CC mammogram of the left breast. 60-year-old patient.
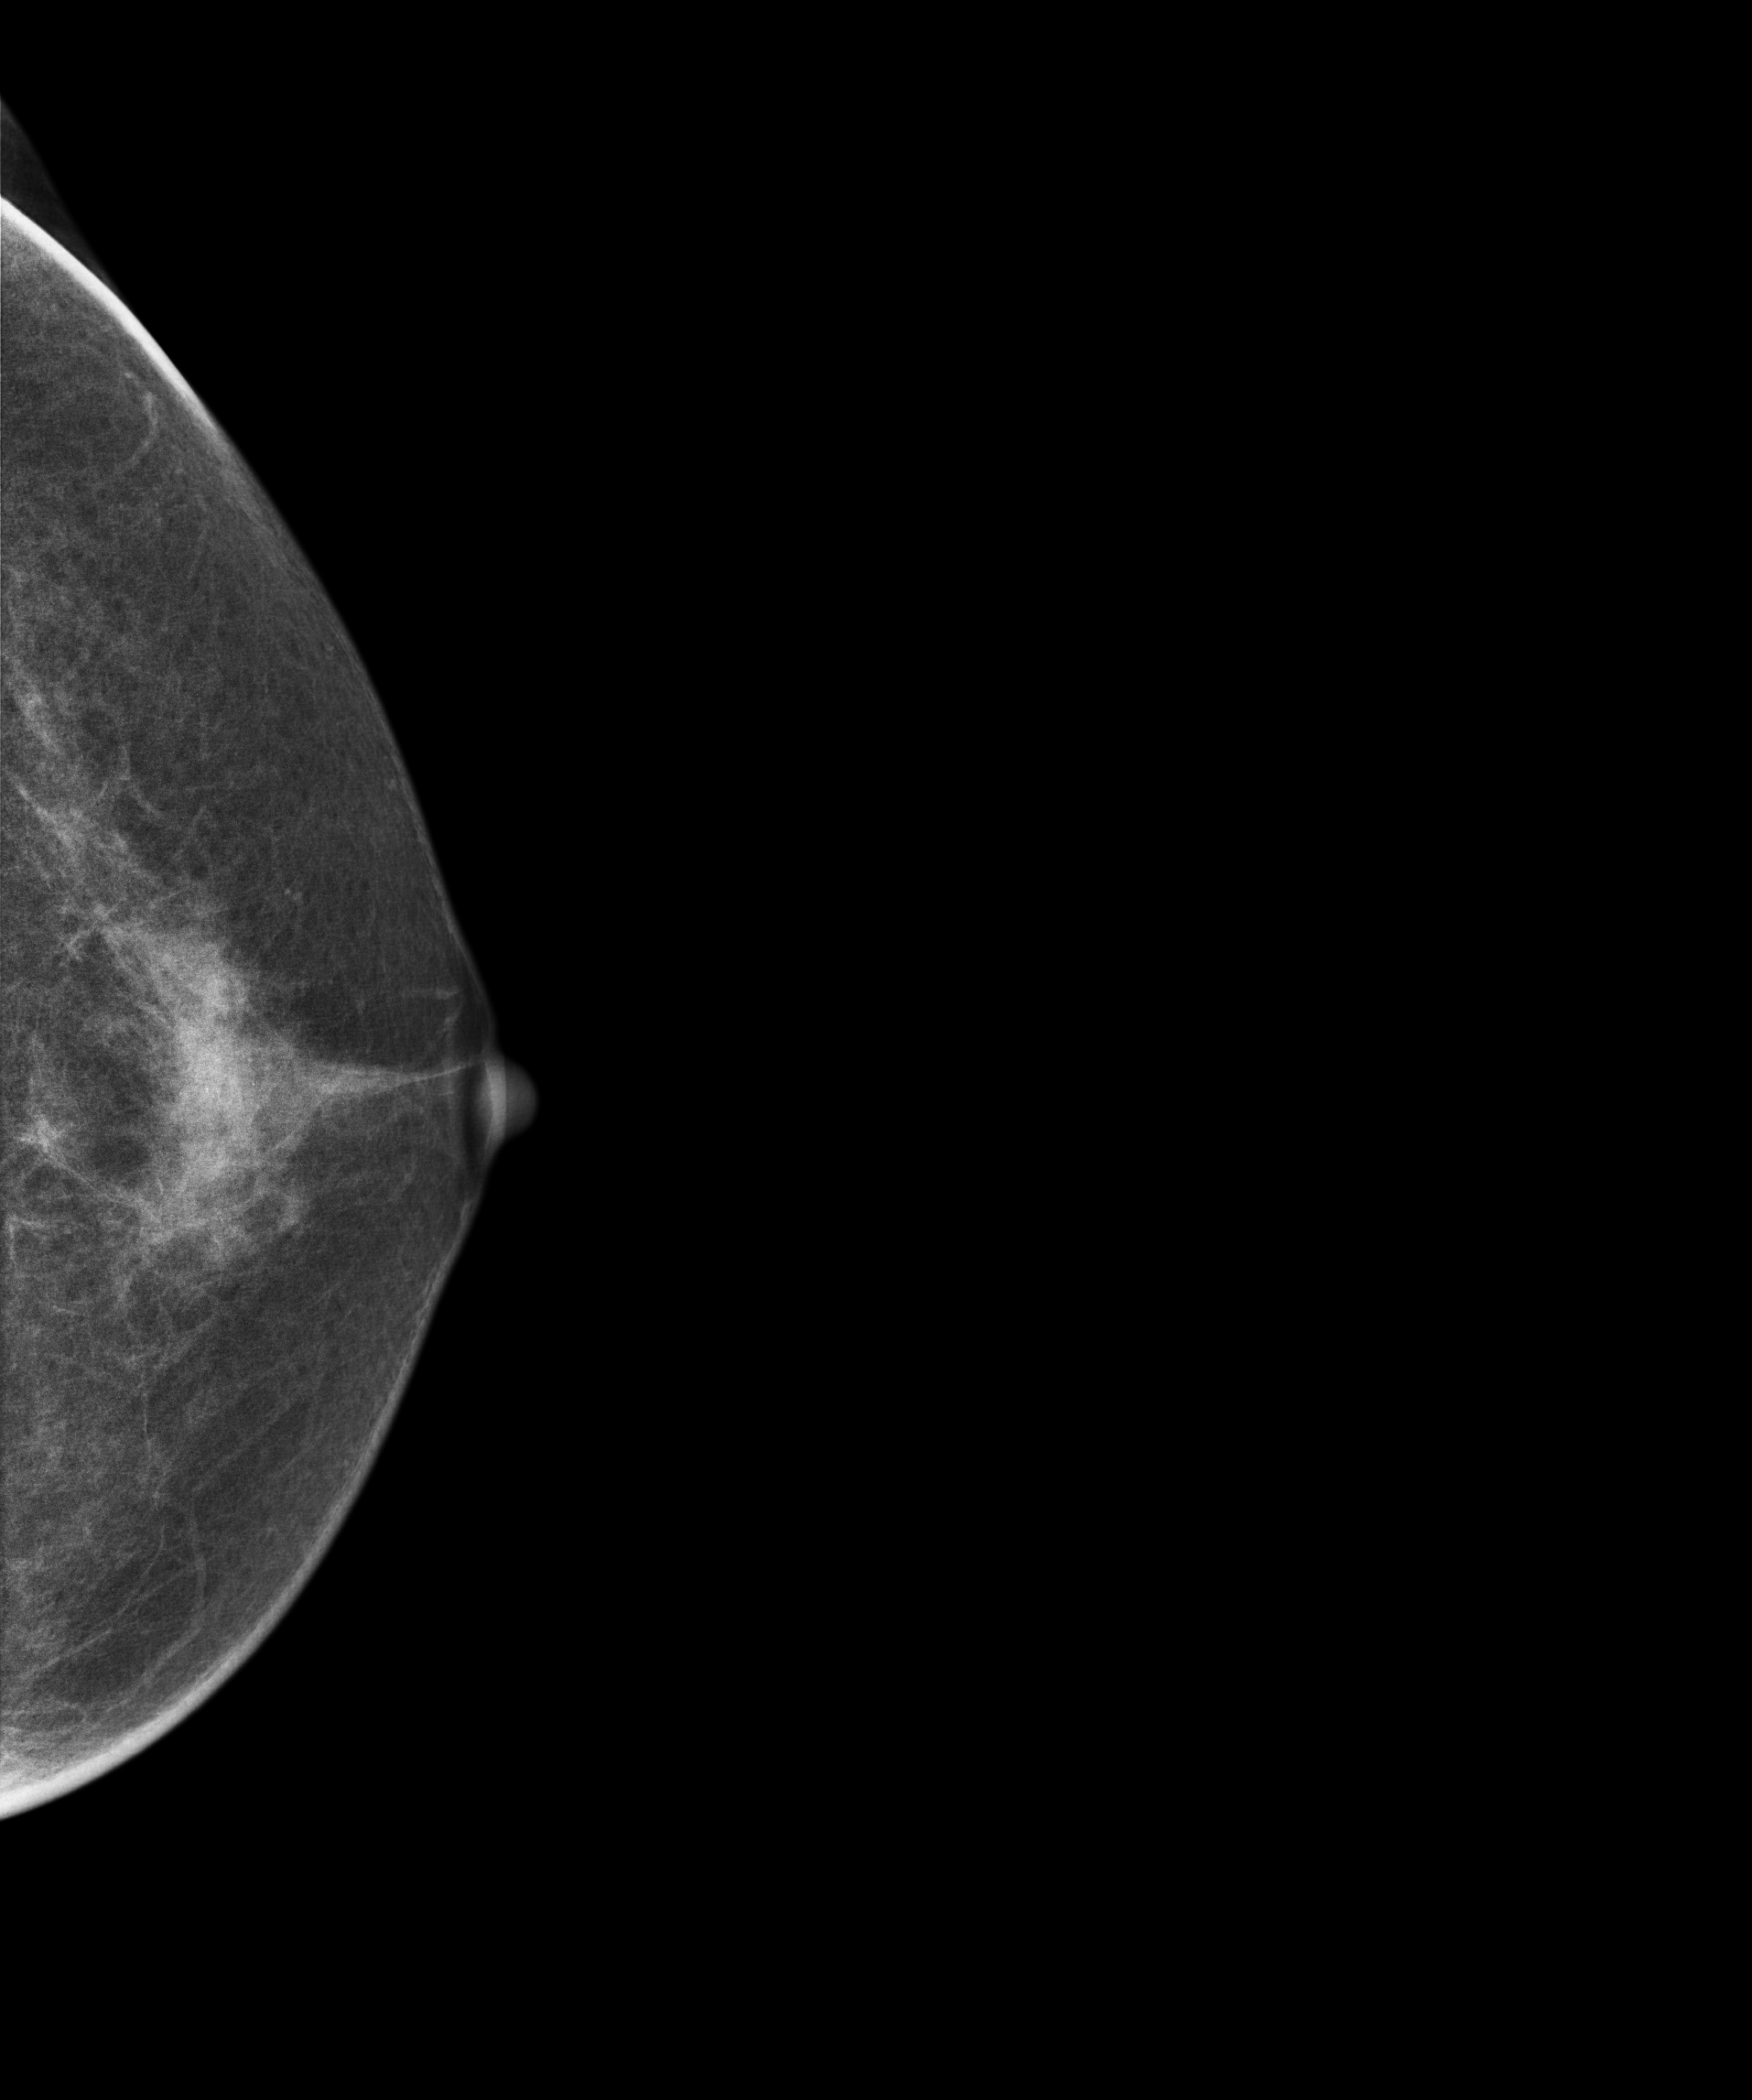
Contralateral breast — no documented abnormality on this side.